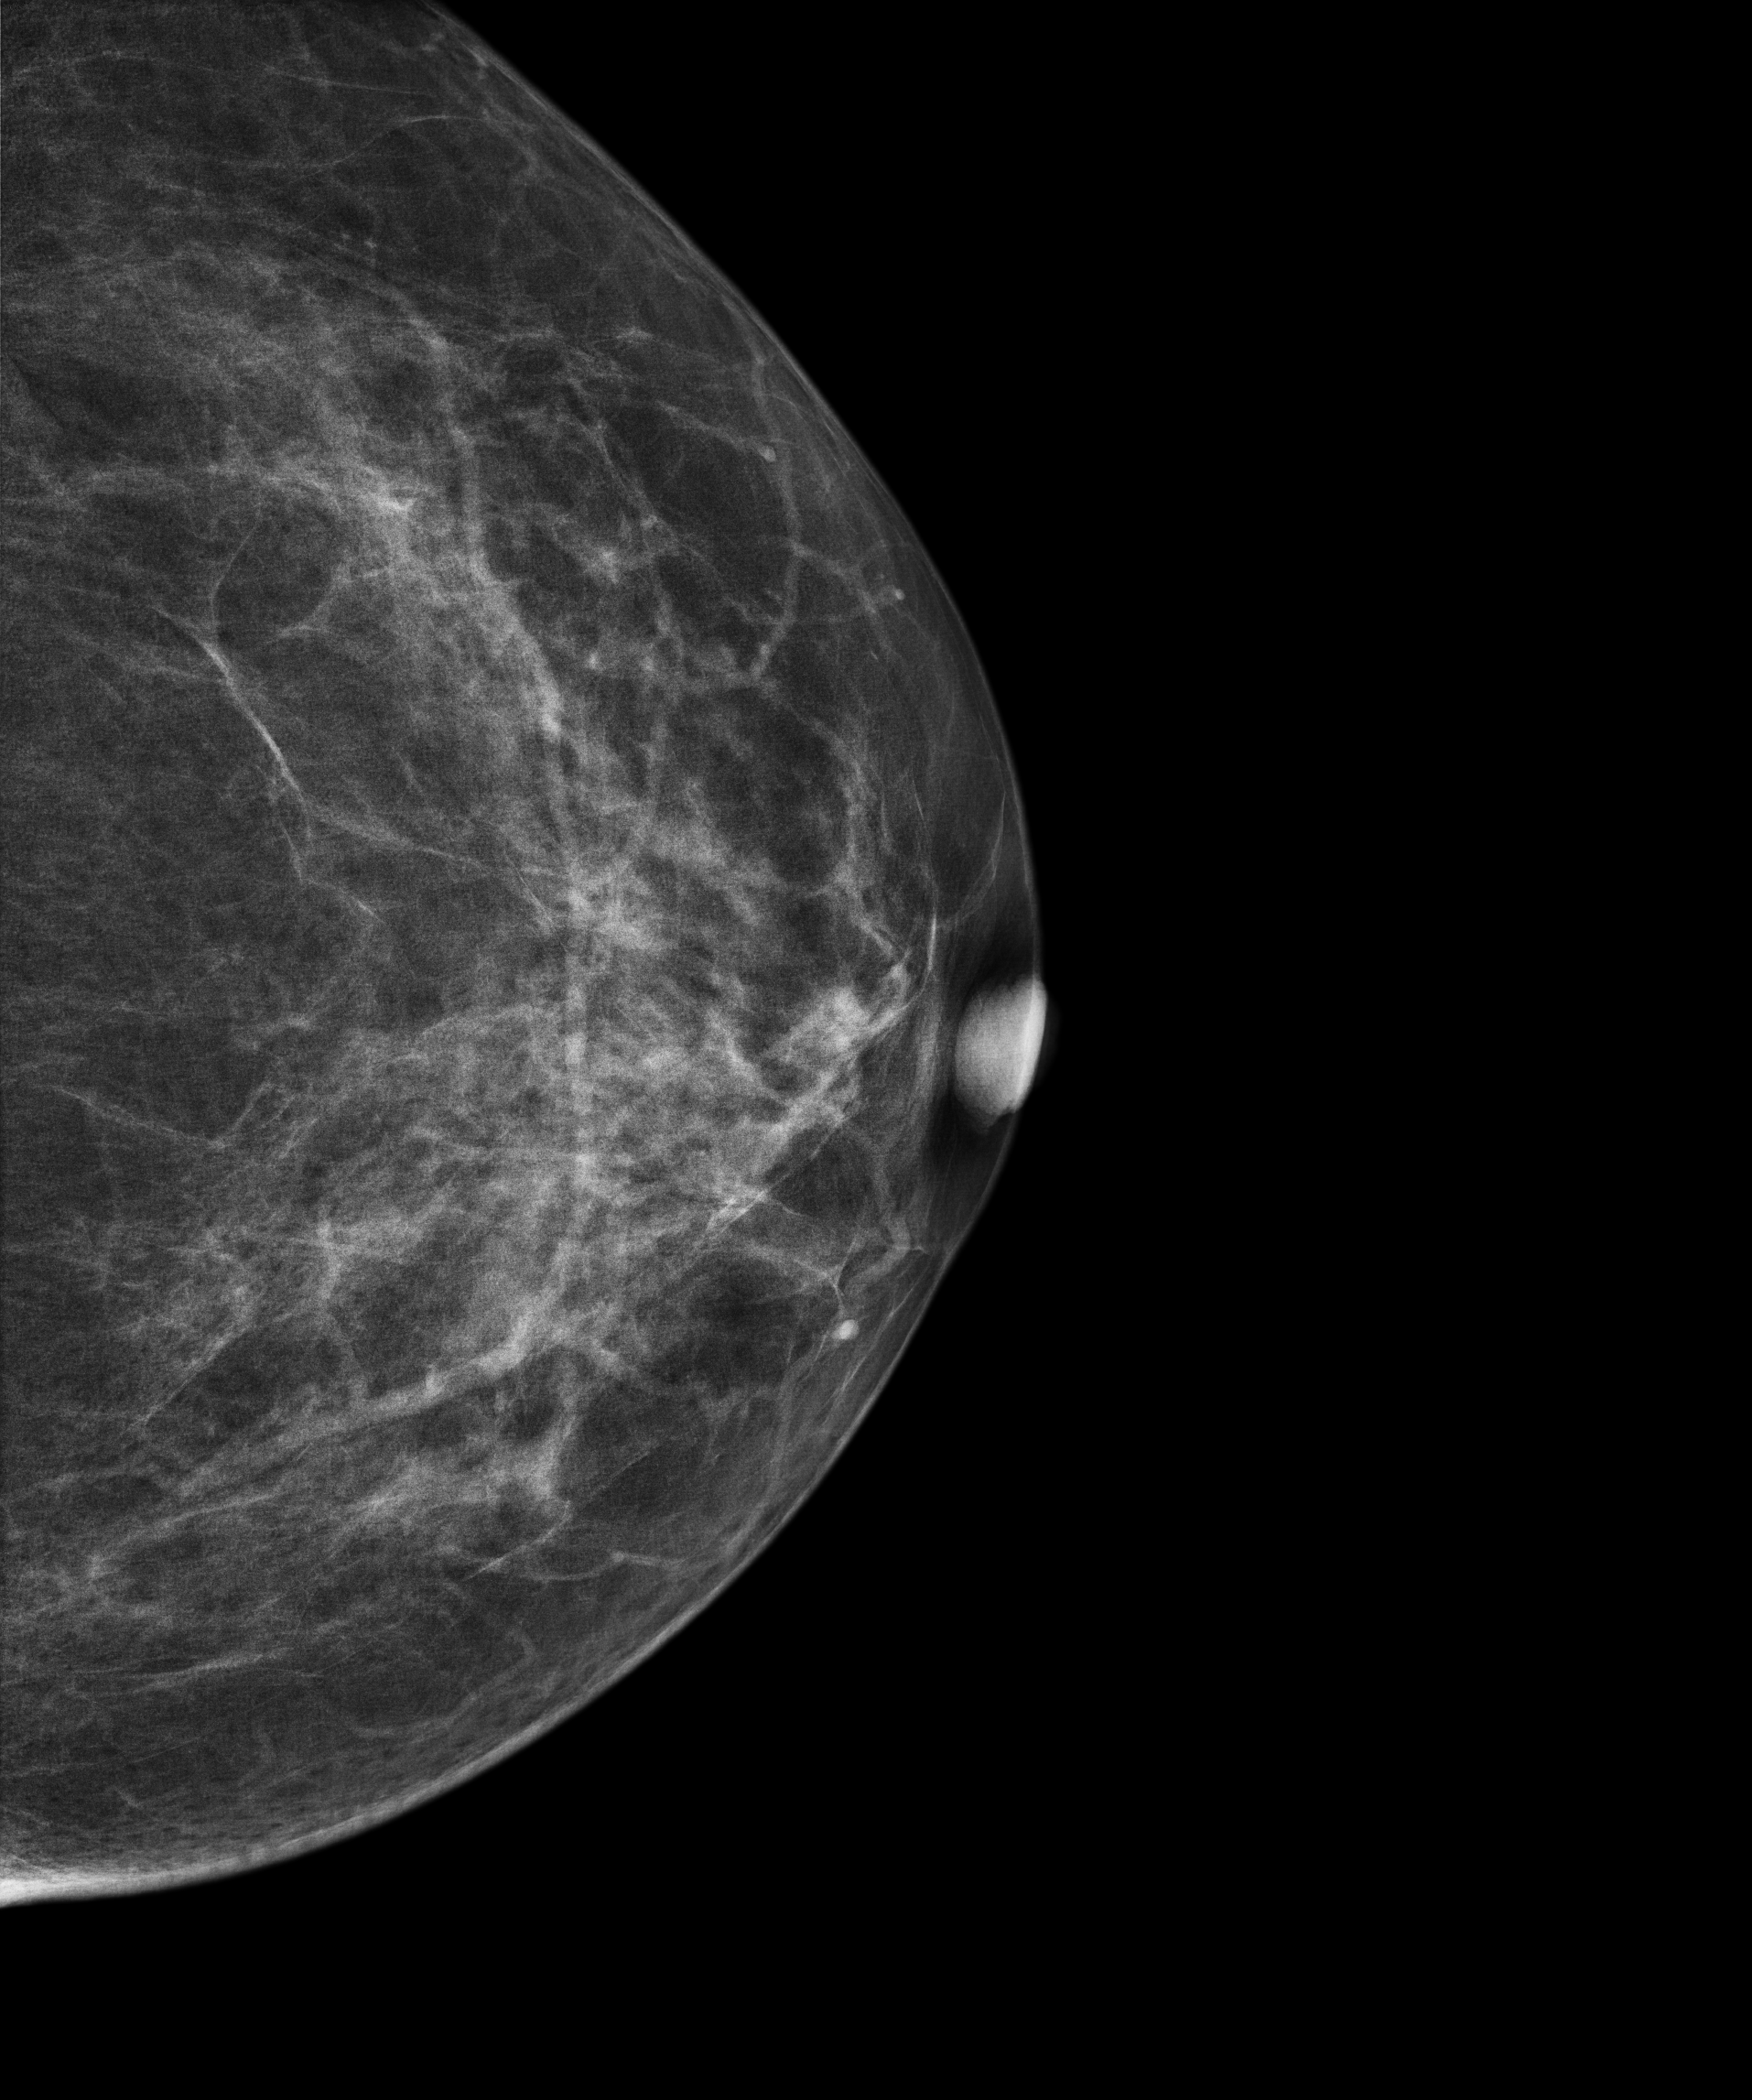
Digital mammography. Left breast, cranio-caudal projection. 62 y/o patient.
Contralateral breast — no documented abnormality on this side.